Digital mammography. Right breast, CC projection. 61 y/o patient.
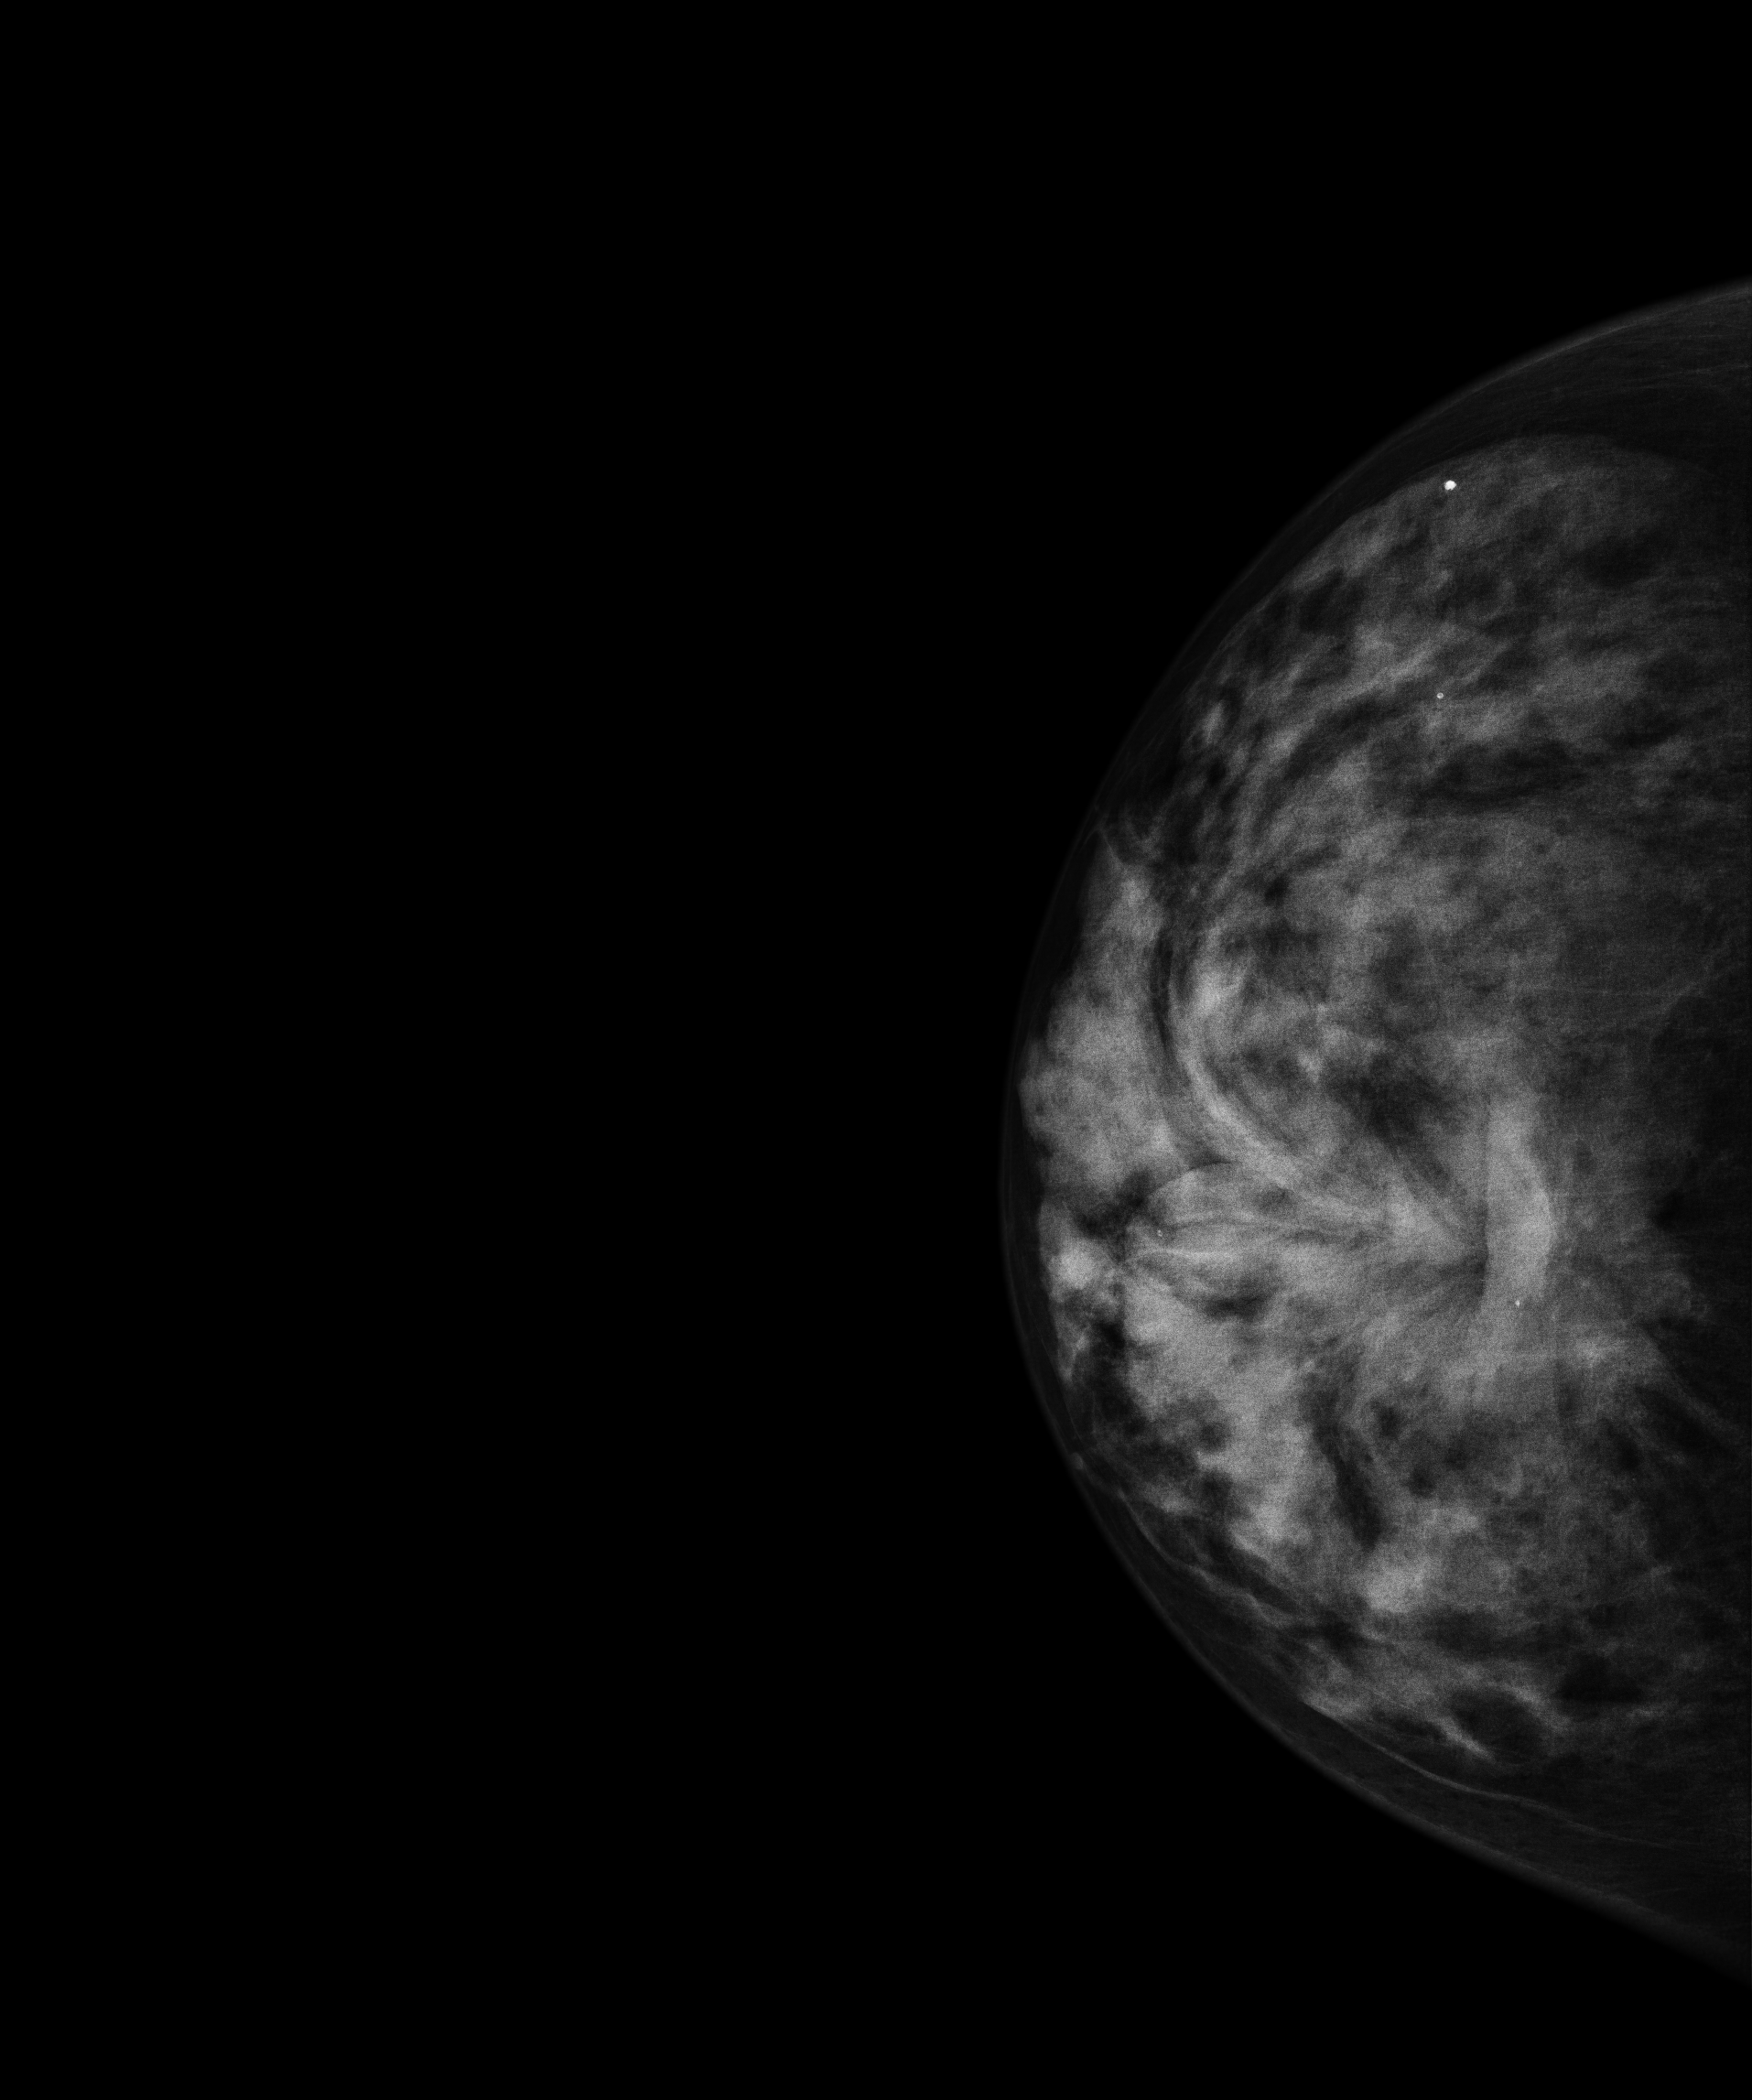
This breast has a mass and calcifications, biopsy-confirmed malignant. Molecular subtype: luminal A.